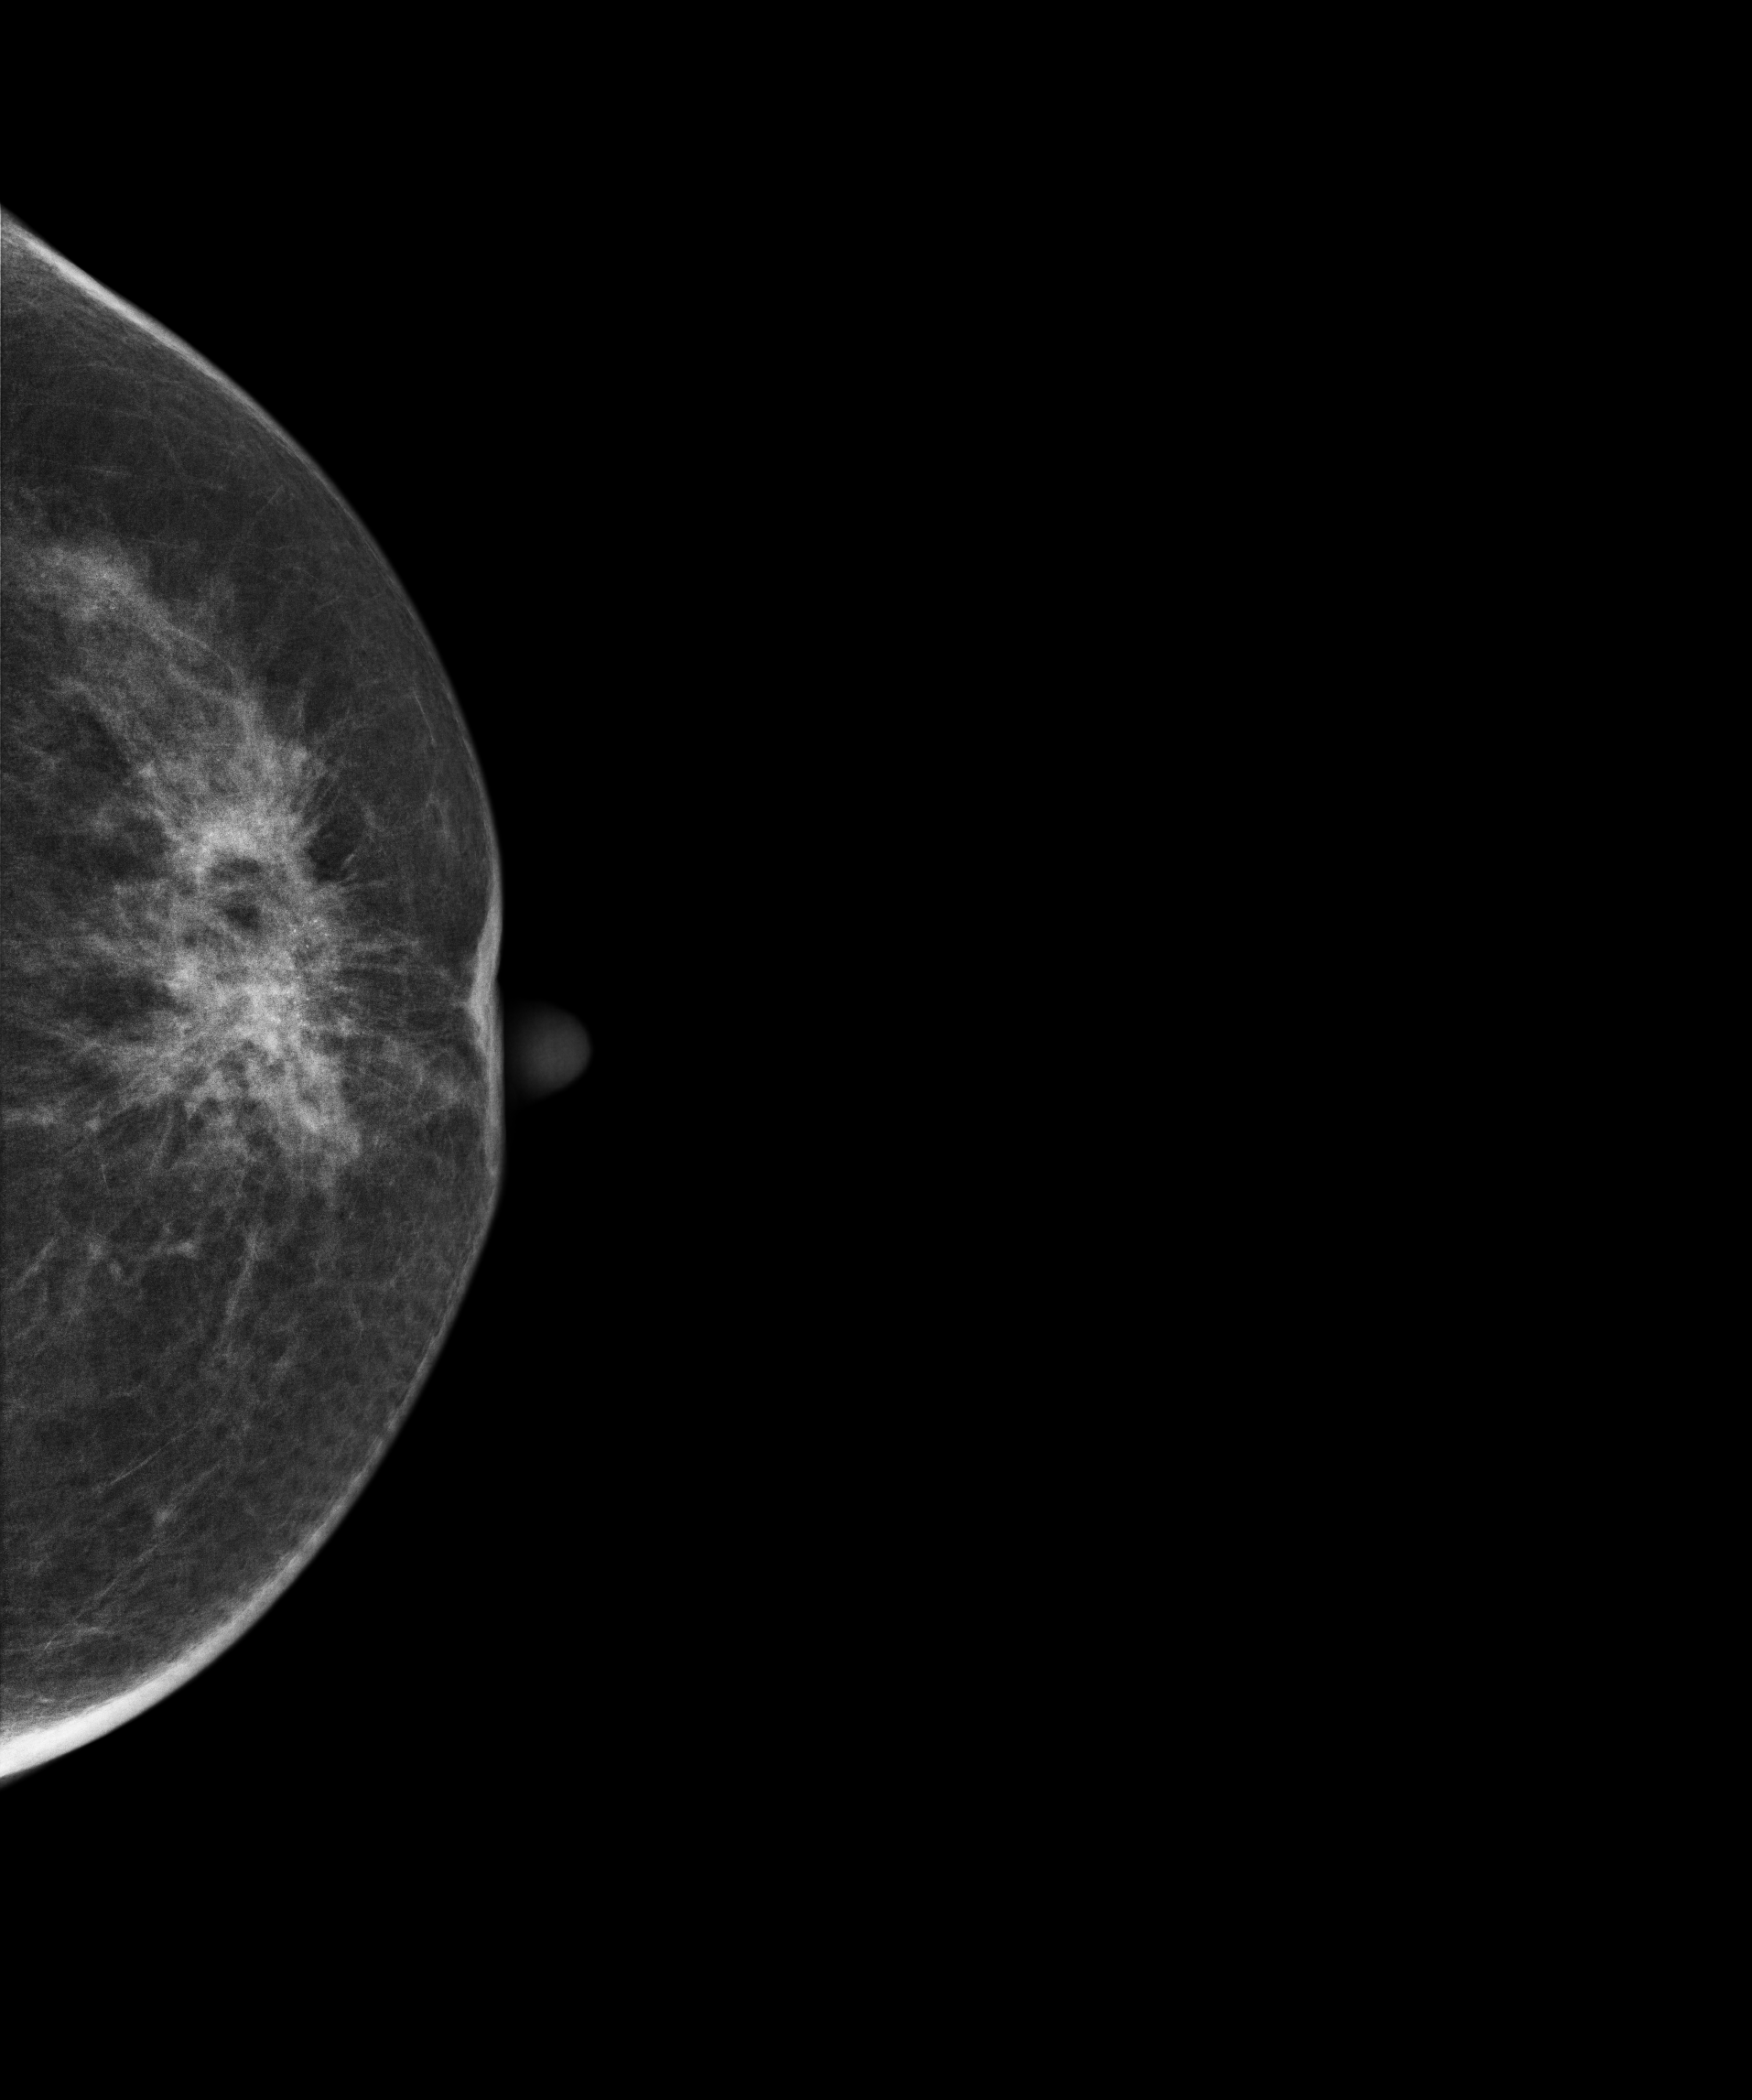
Cranio-caudal mammogram of the left breast. 56-year-old patient.
This breast has calcifications, histologically confirmed malignant.